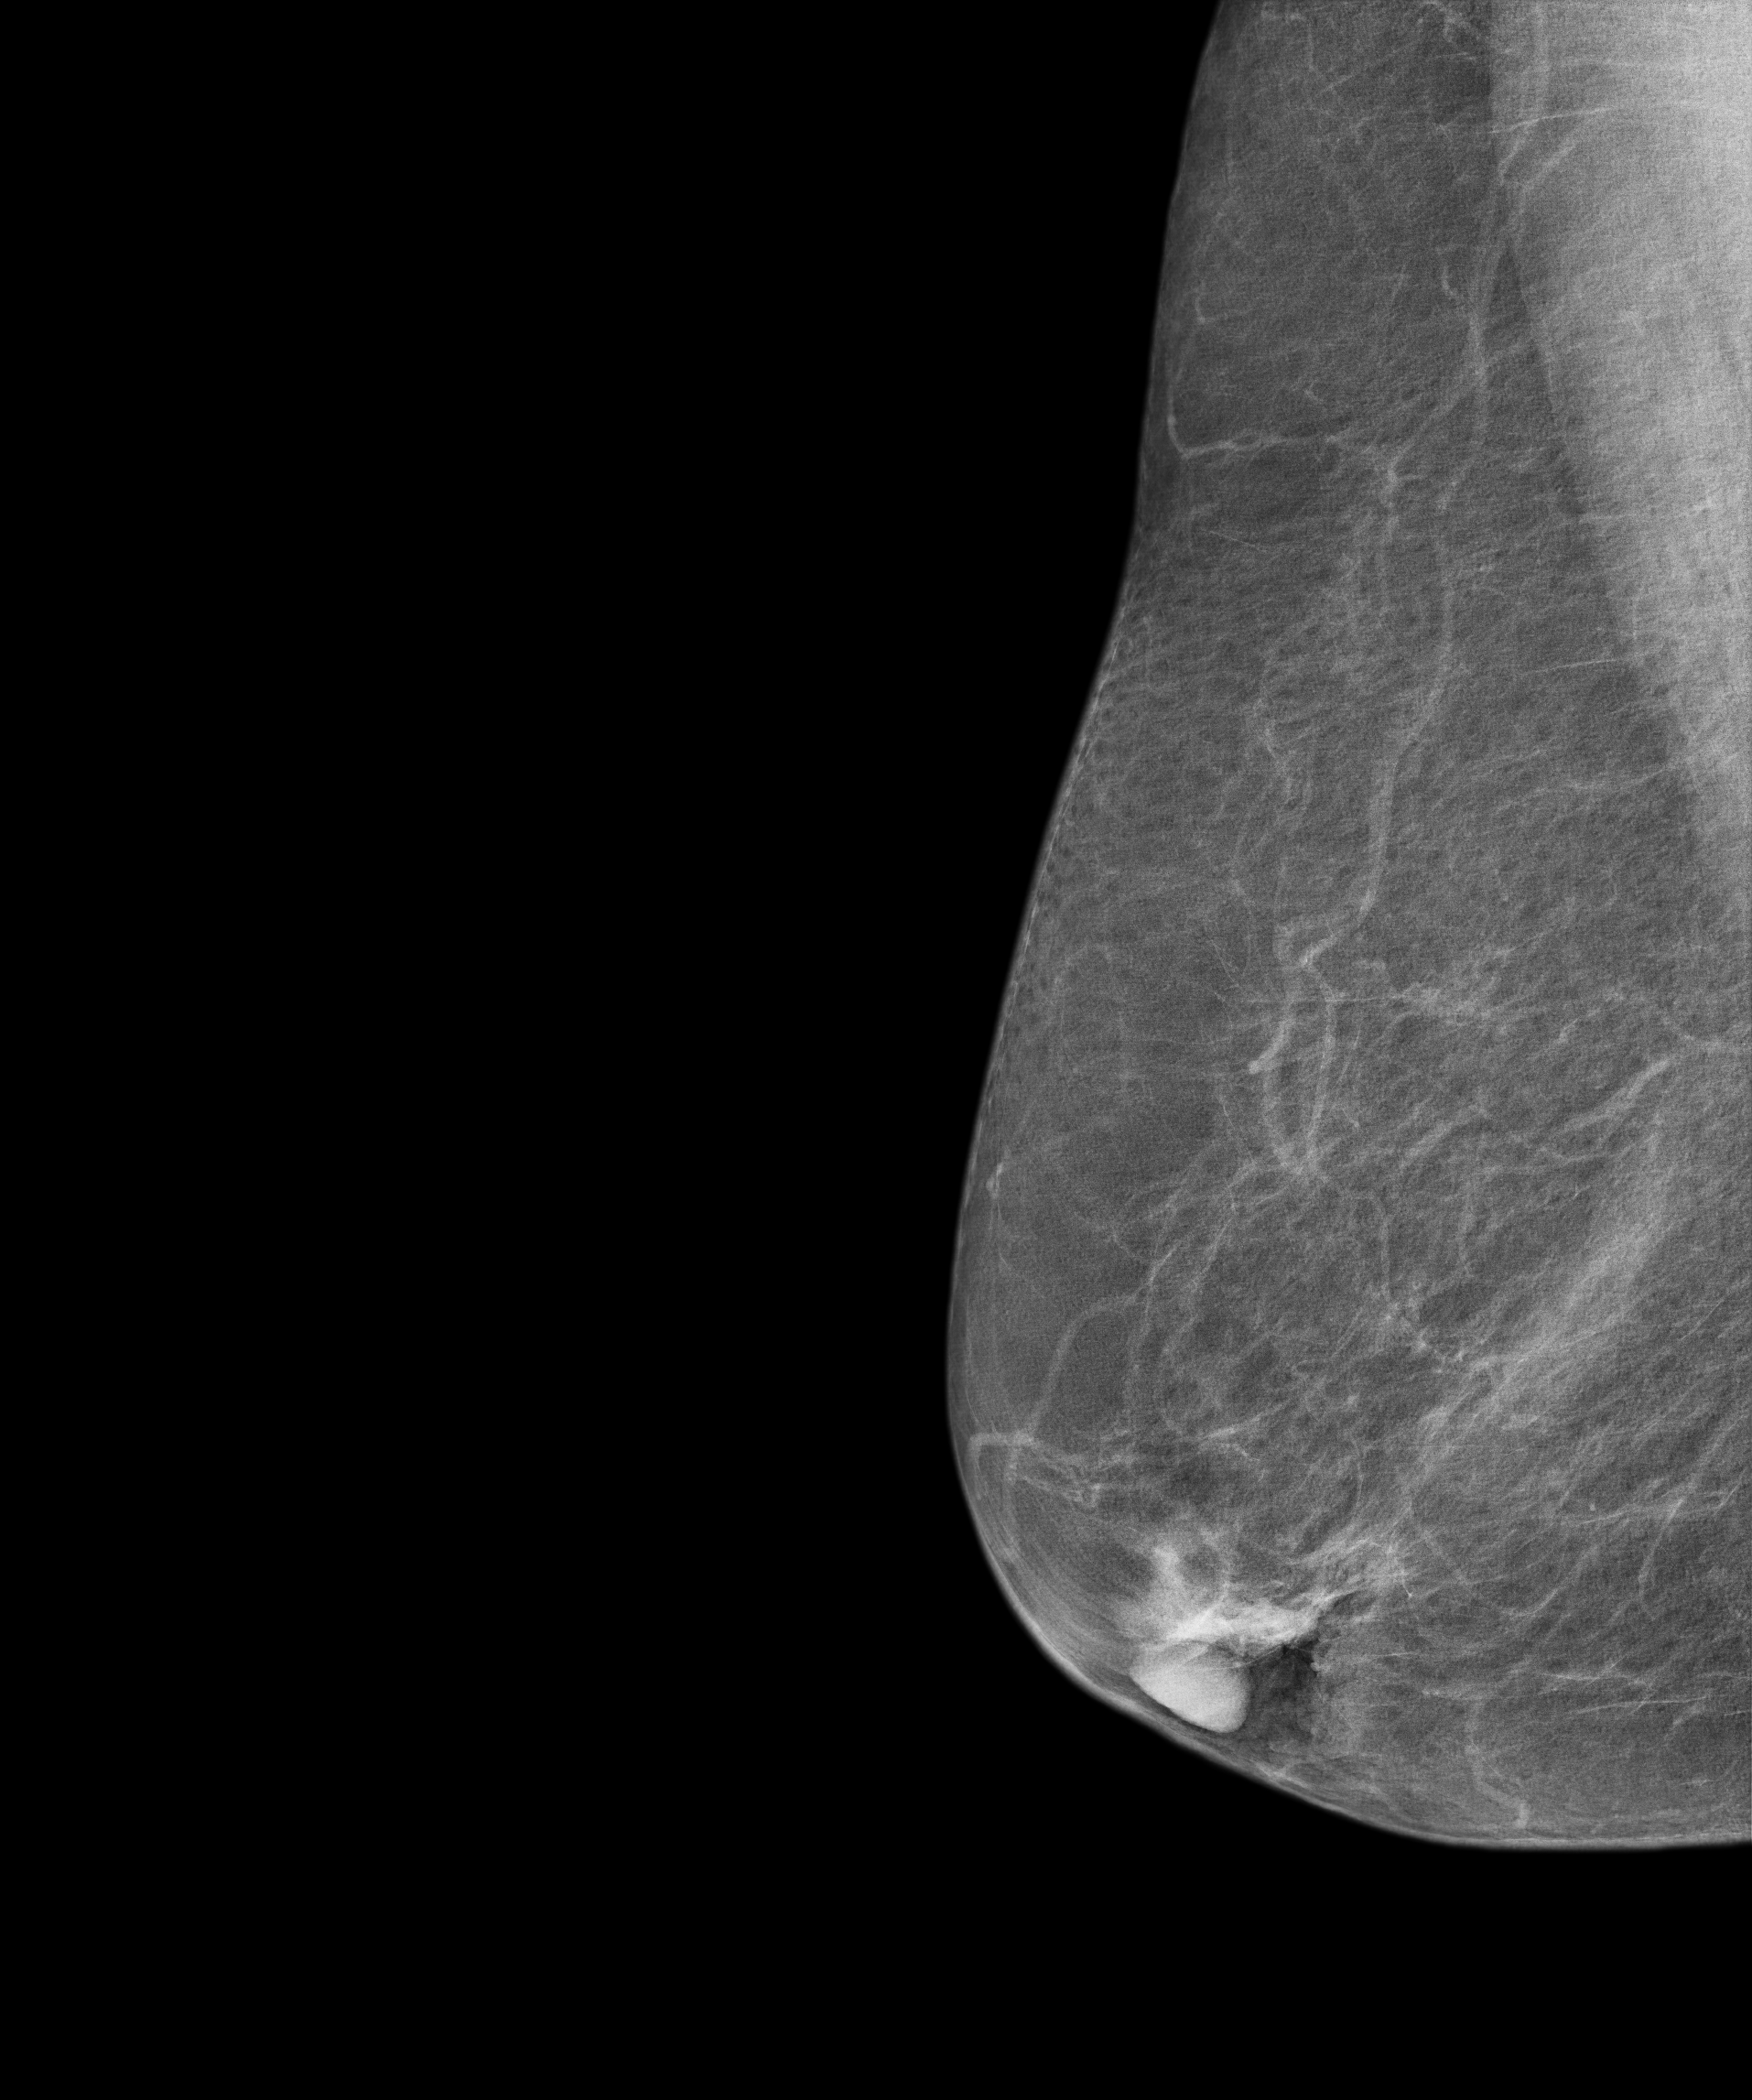
Right-breast mammogram, medio-lateral oblique. 73 y/o patient.
Contralateral breast — no documented abnormality on this side.